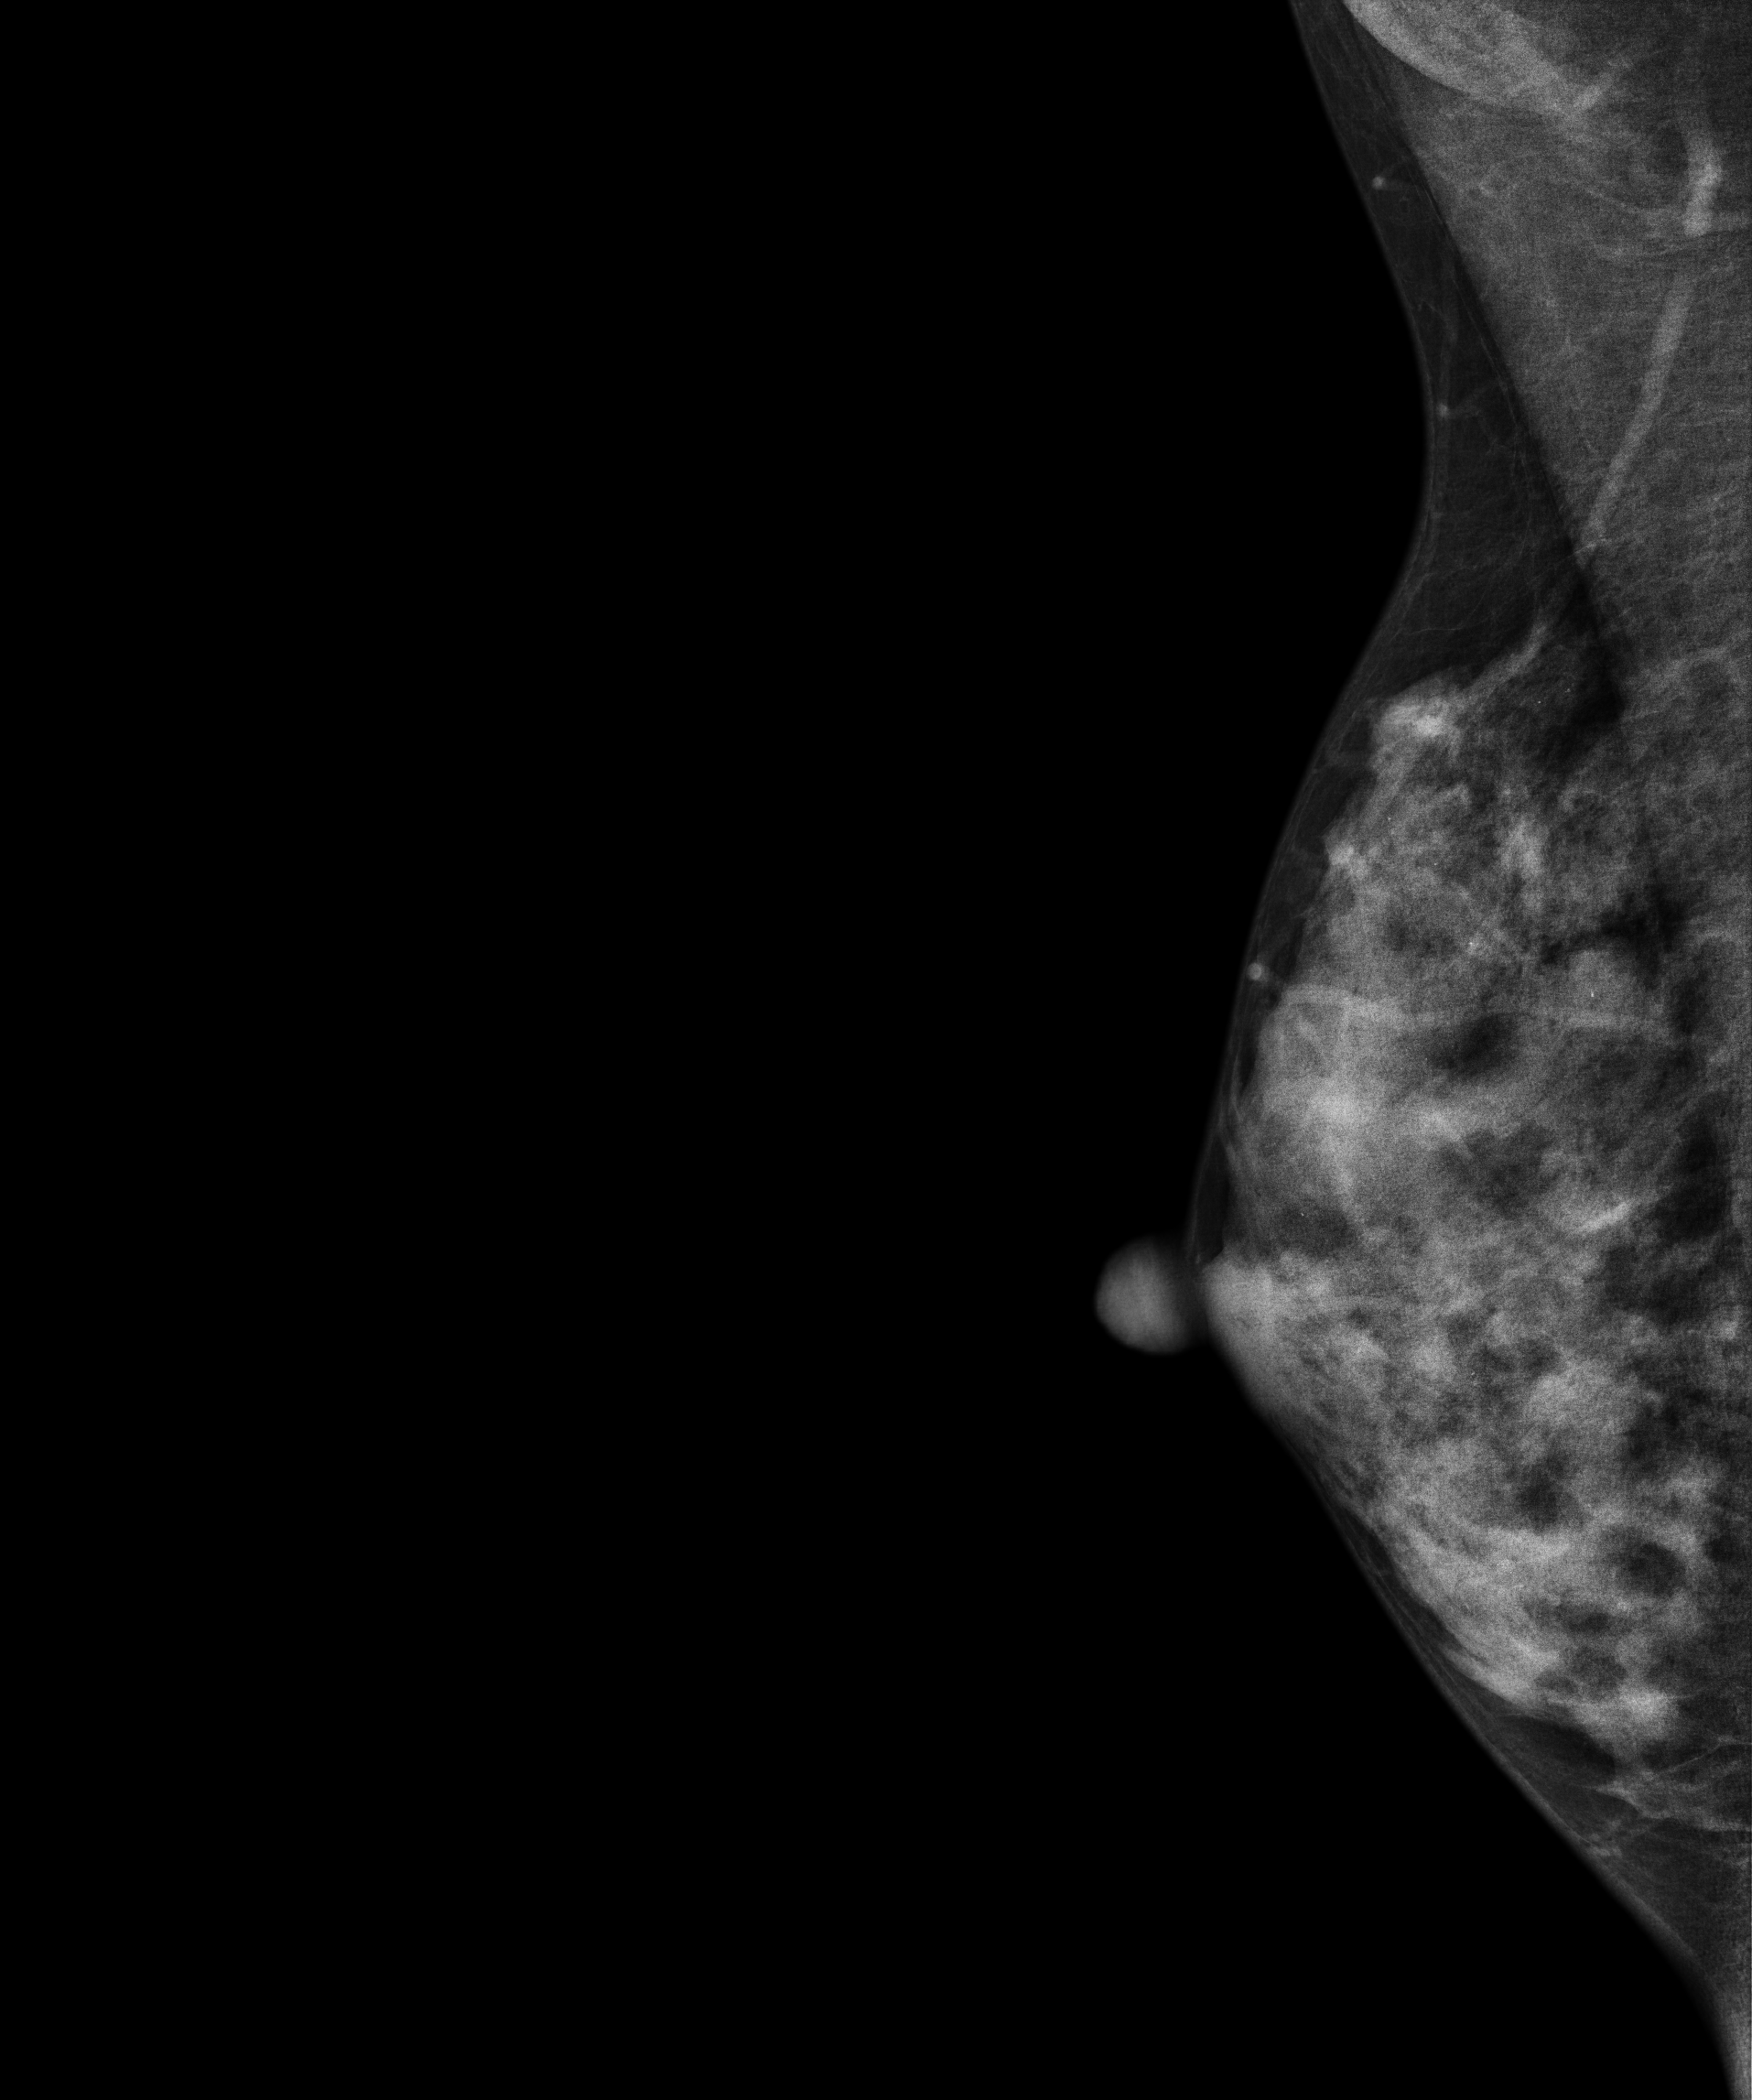
MLO mammogram of the right breast. 41 y/o patient.
Contralateral breast — no documented abnormality on this side.